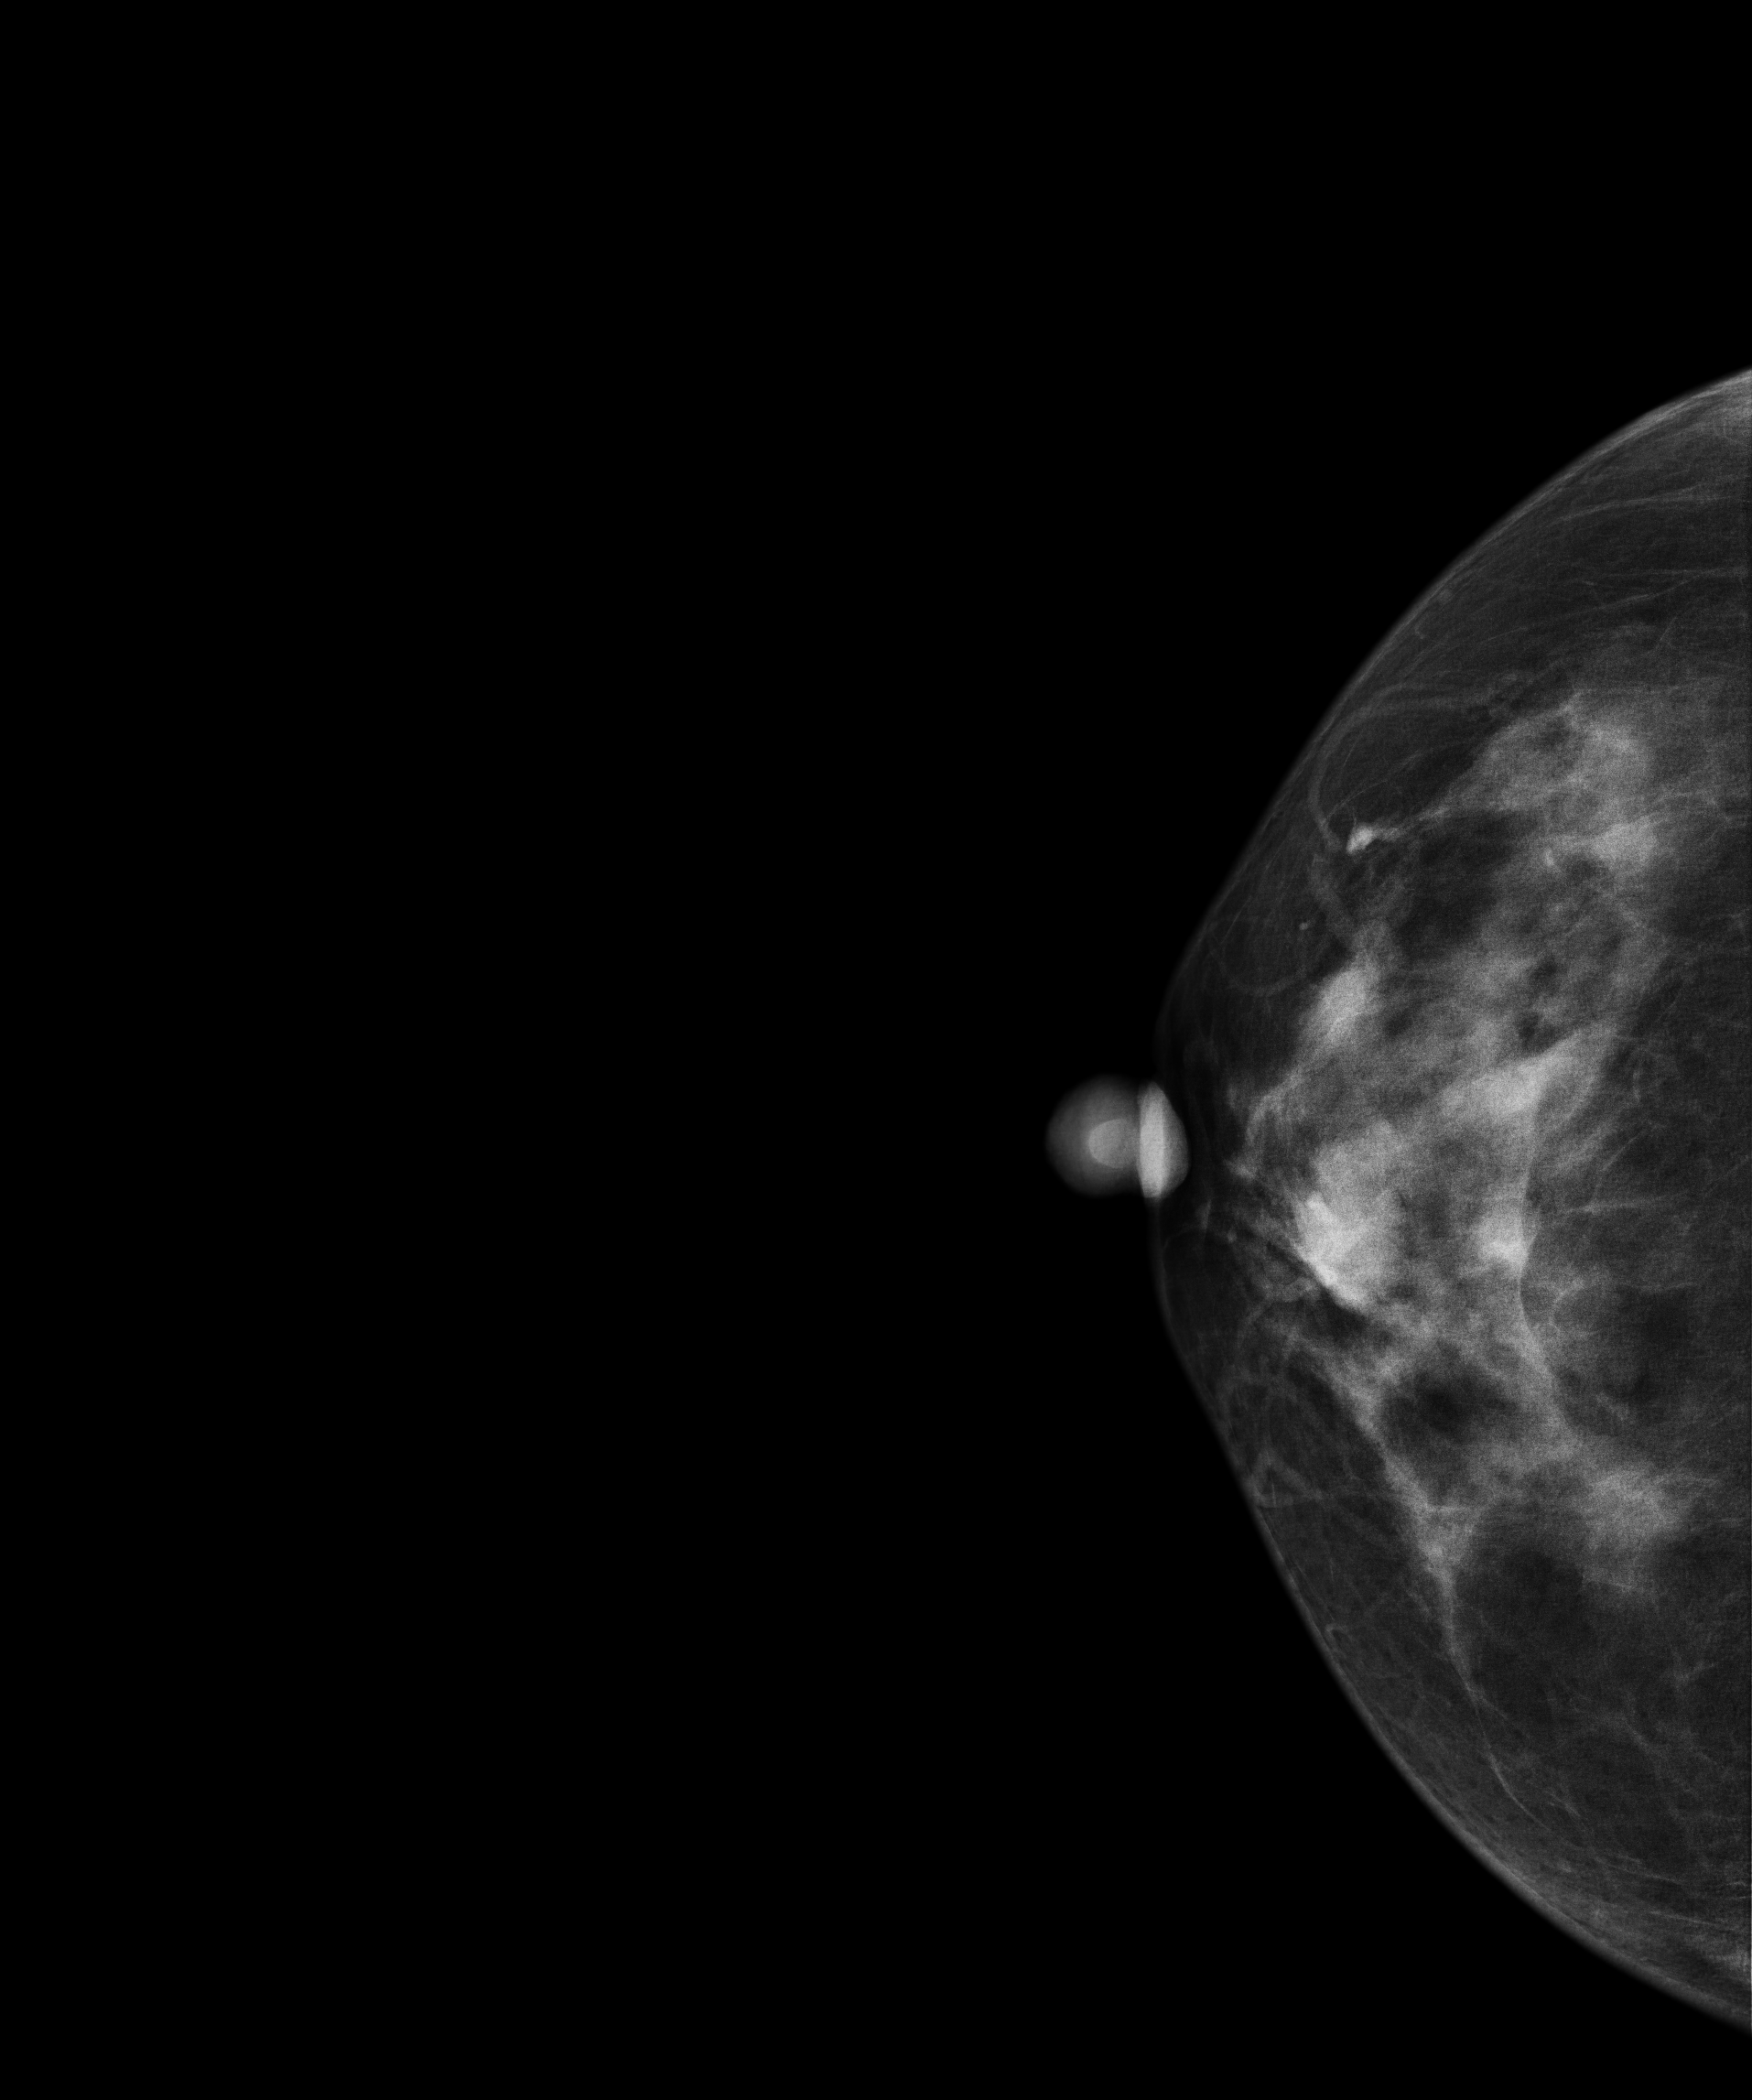
CC mammogram of the right breast. Patient age 44.
This breast has a mass, histologically confirmed malignant. Molecular subtype: luminal B.